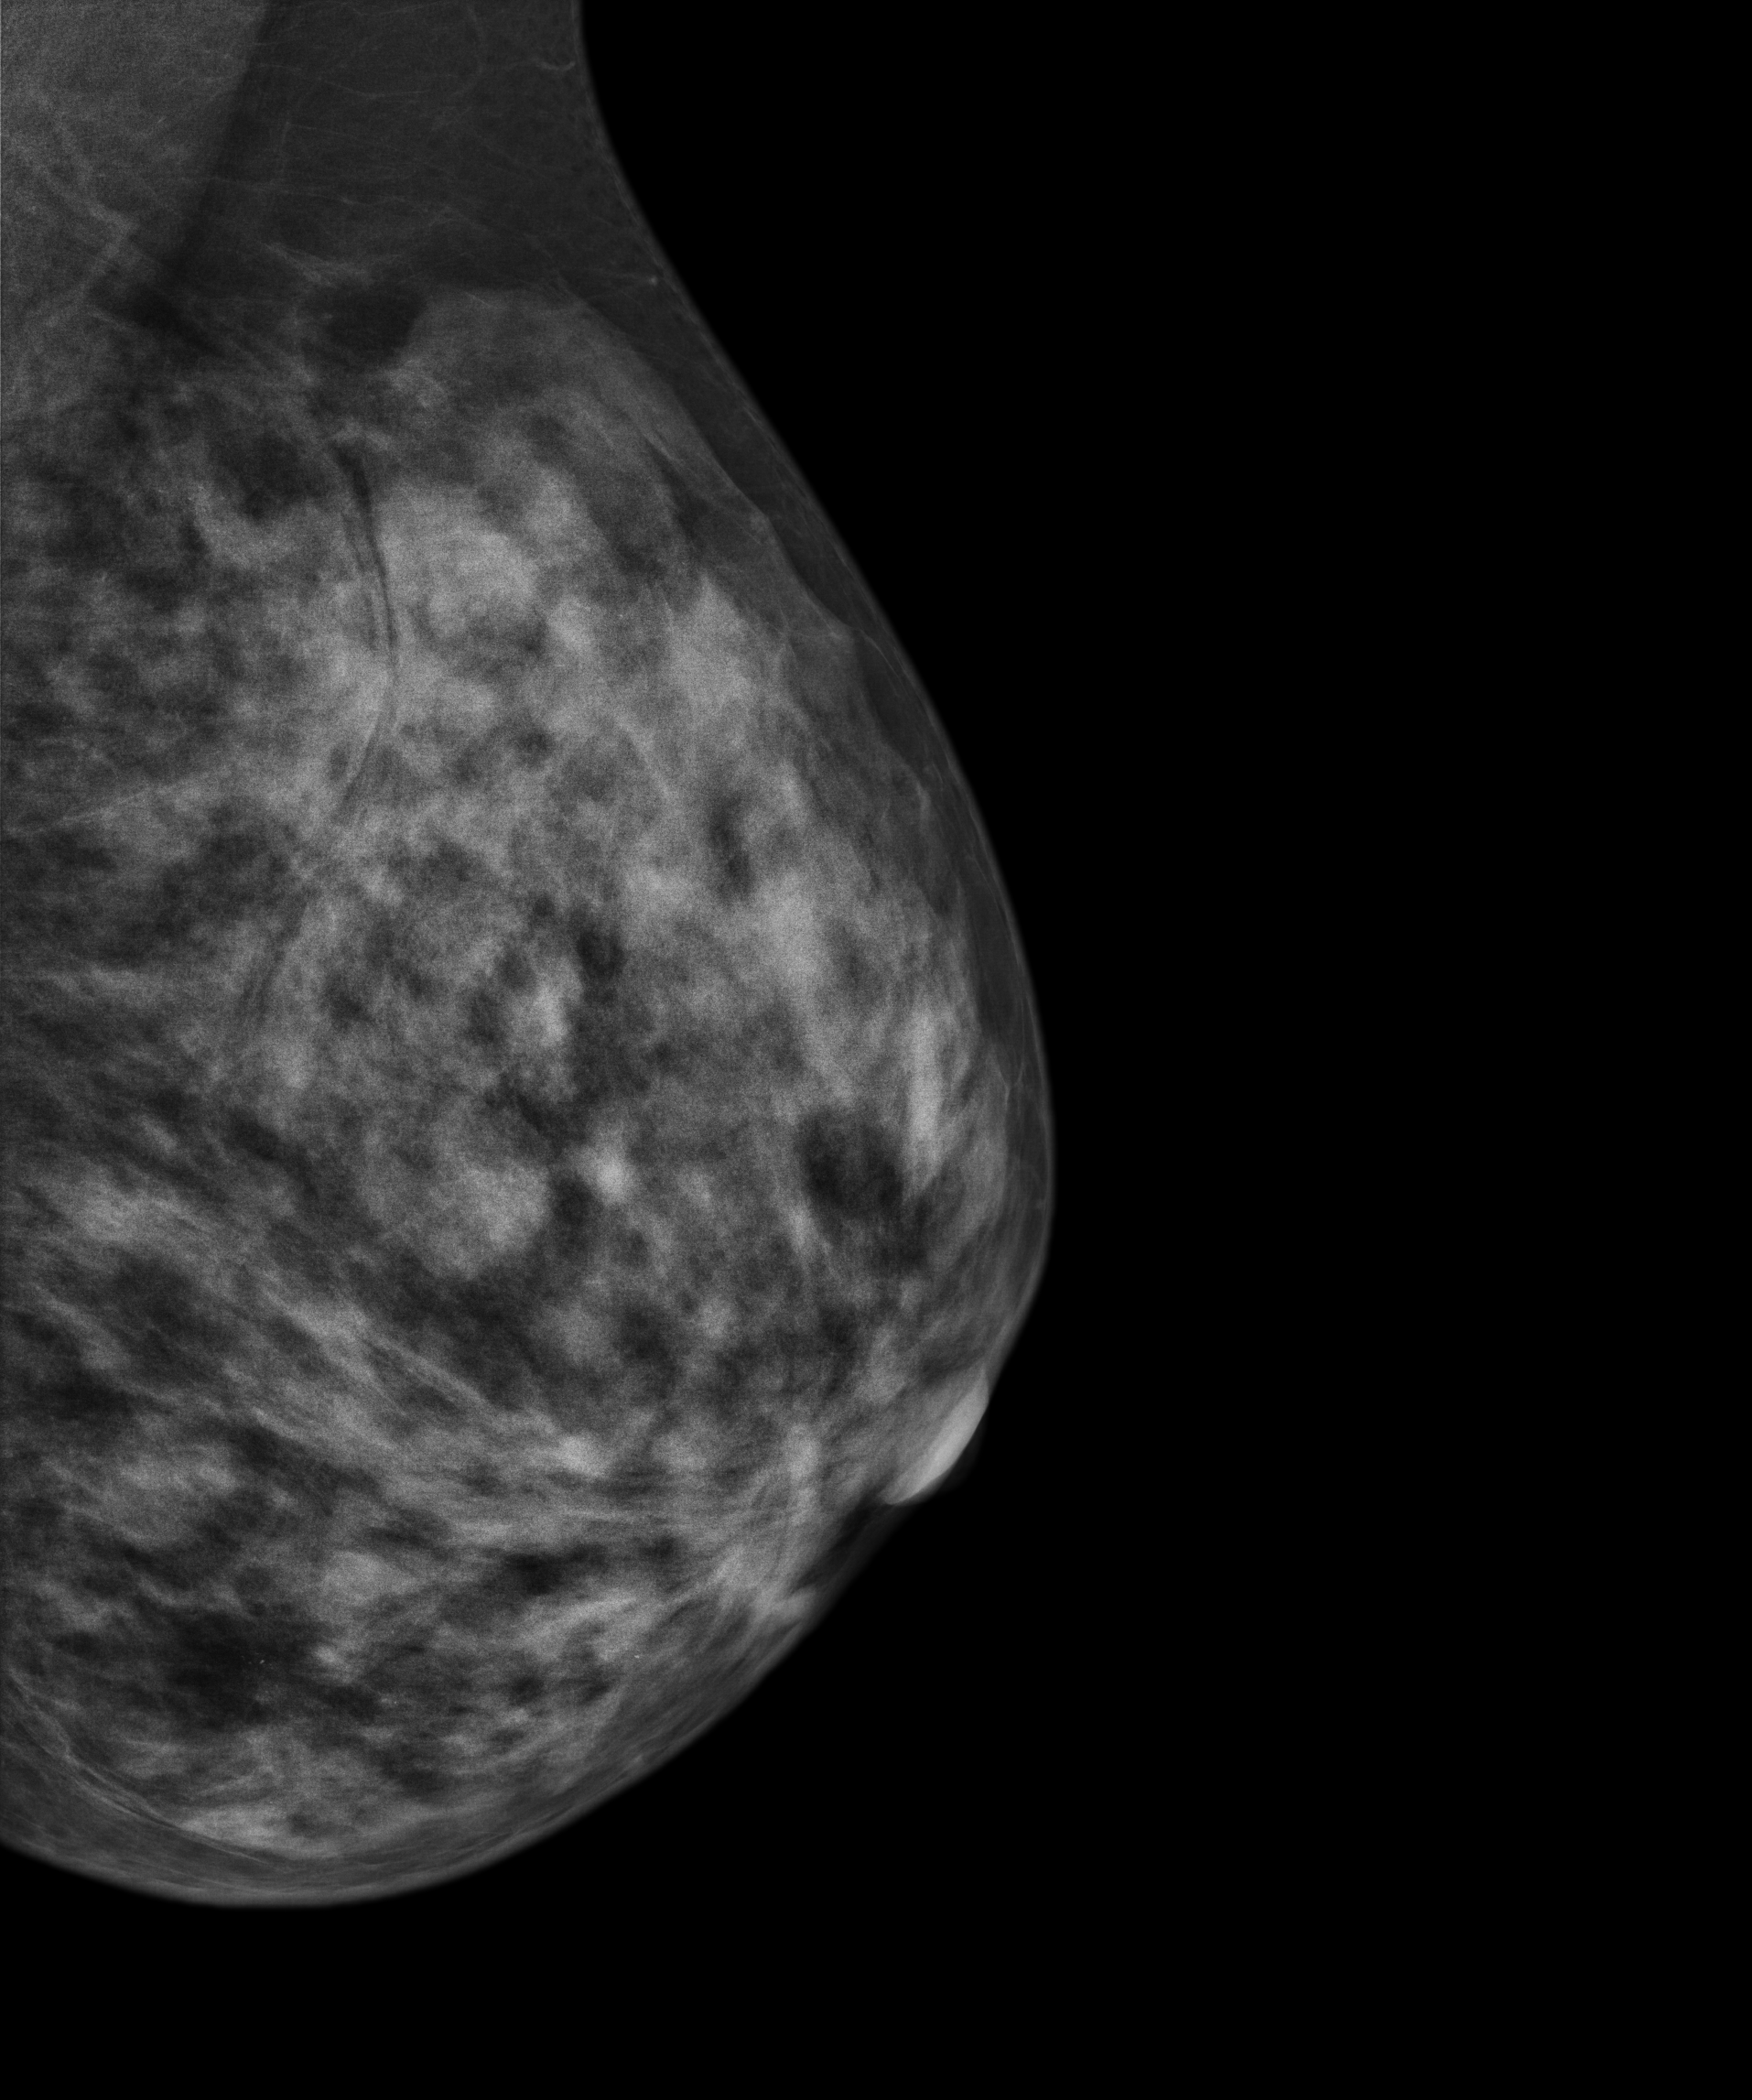
Left-breast mammogram, MLO. 46 y/o patient.
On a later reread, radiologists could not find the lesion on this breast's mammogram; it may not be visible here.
This breast has calcifications, biopsy-proven benign.